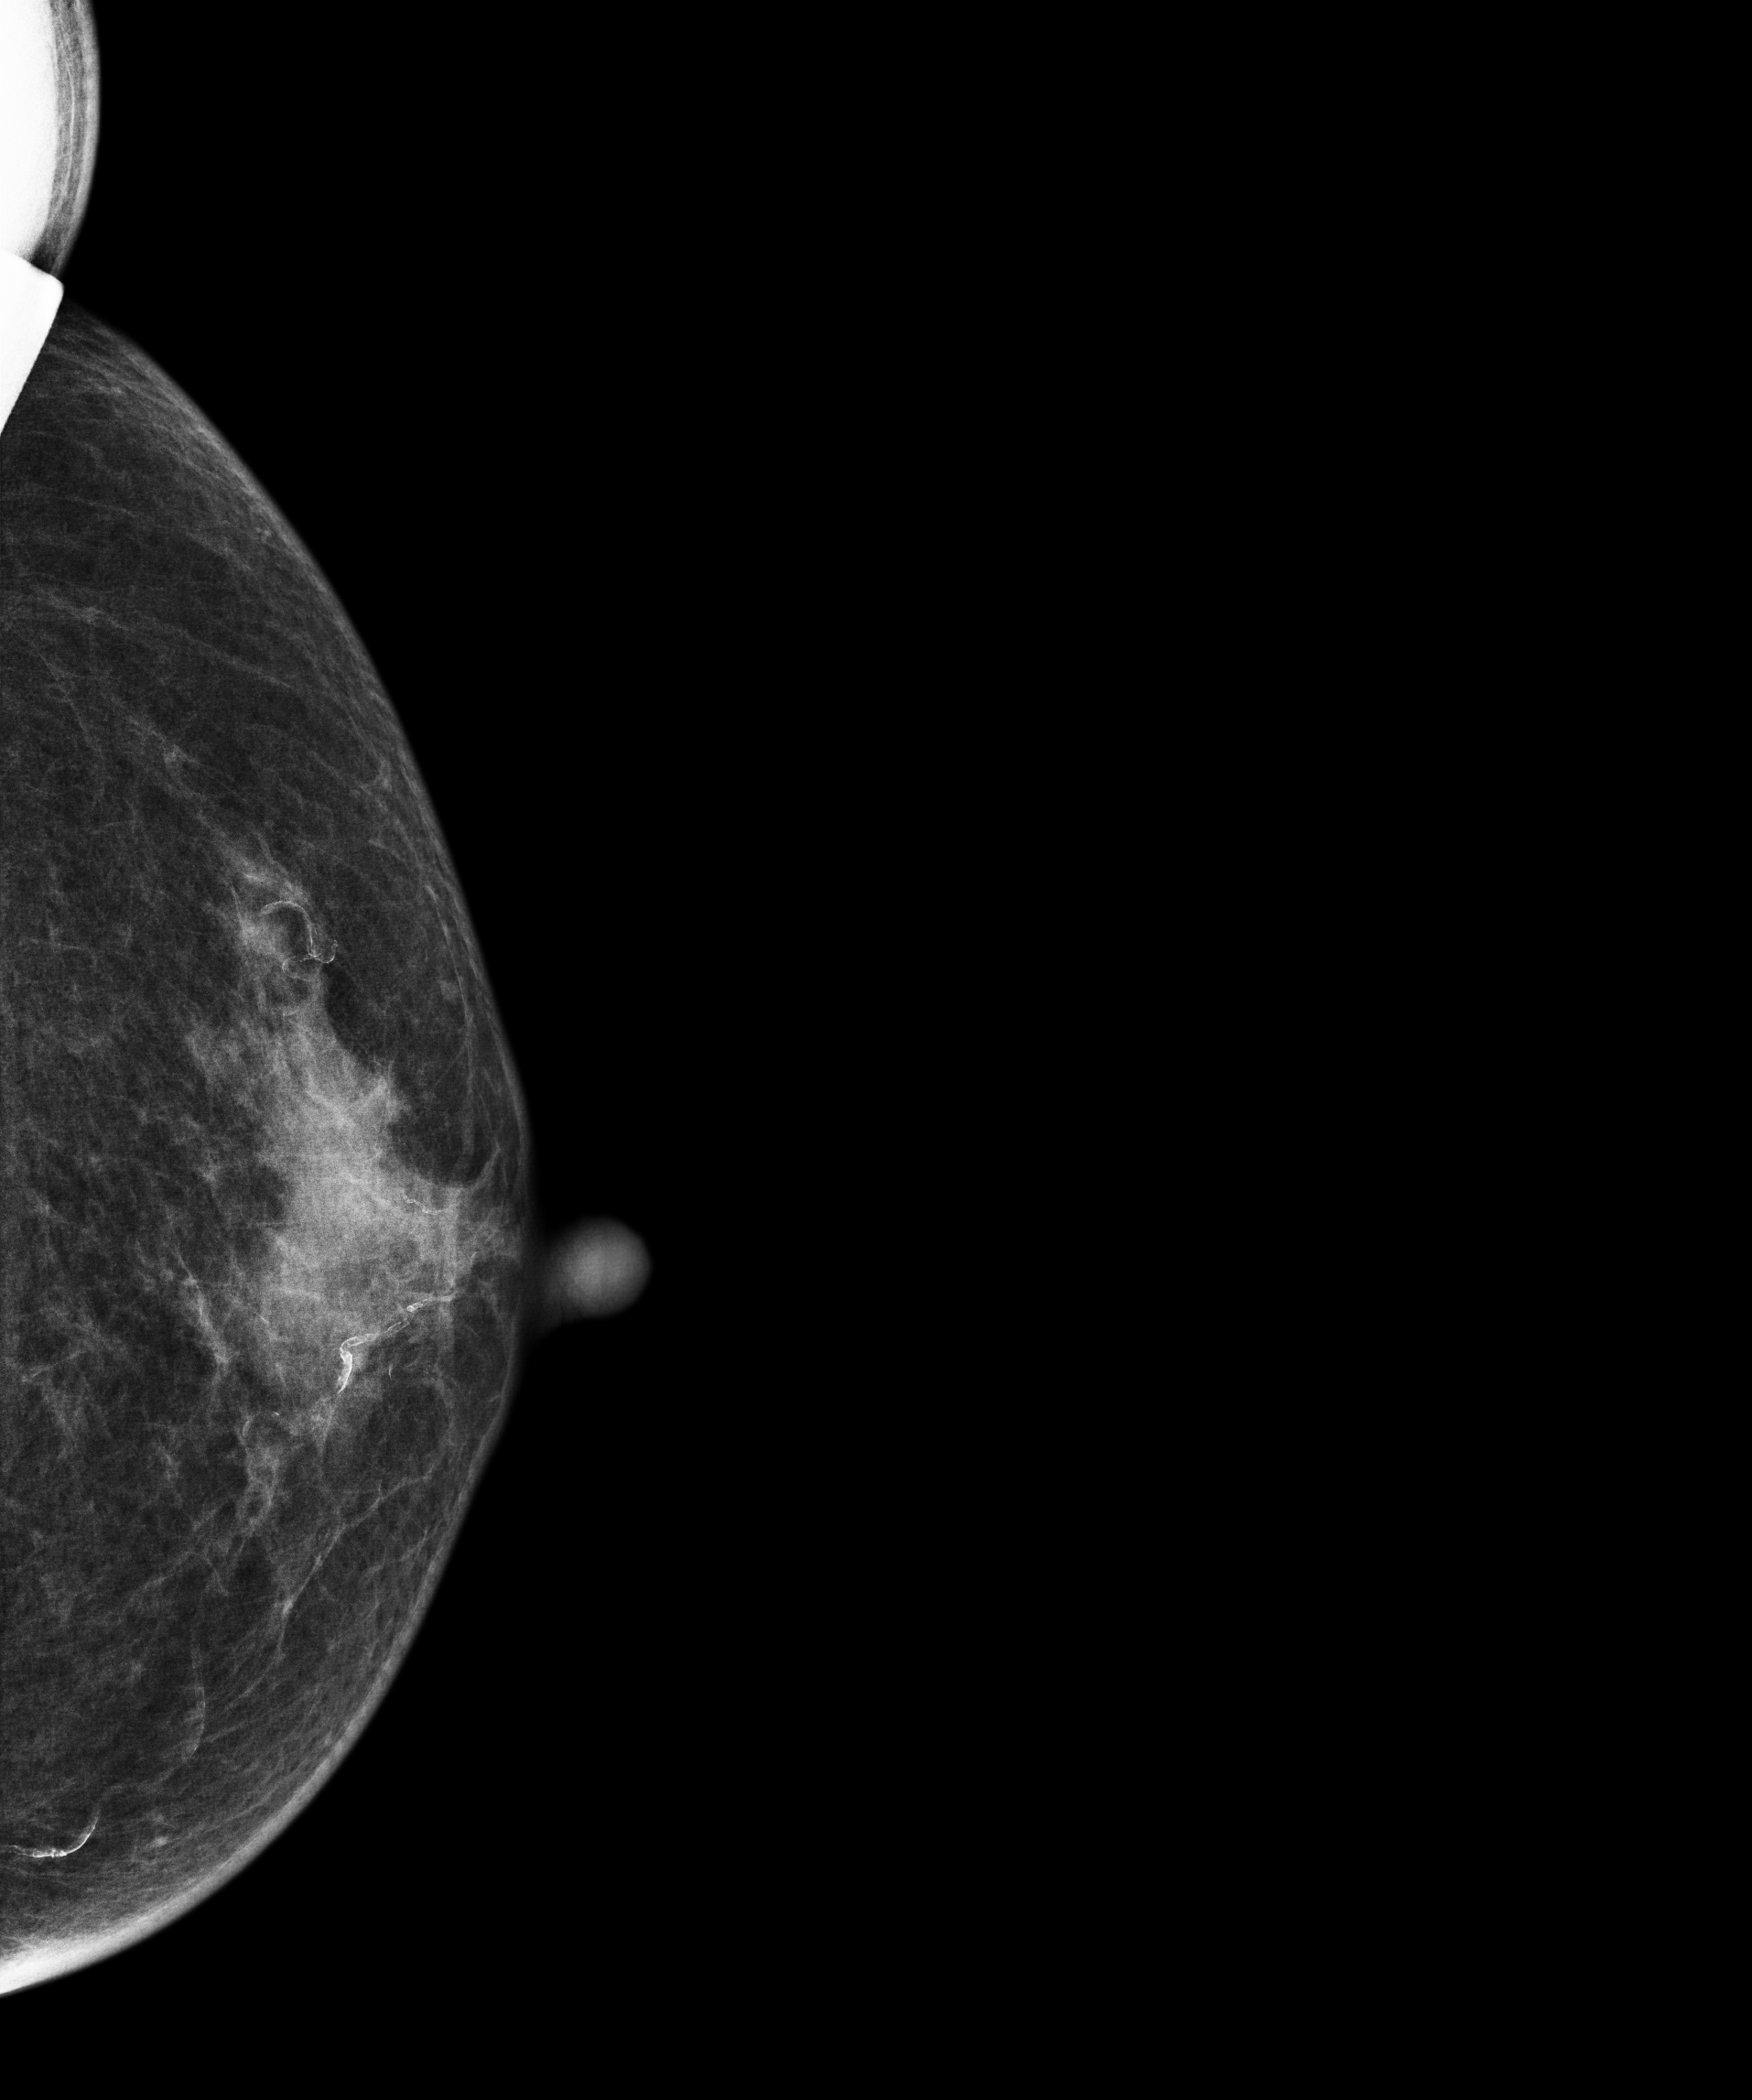
Mammogram, left breast, cranio-caudal view. 68 y/o patient.
Contralateral breast — no documented abnormality on this side.